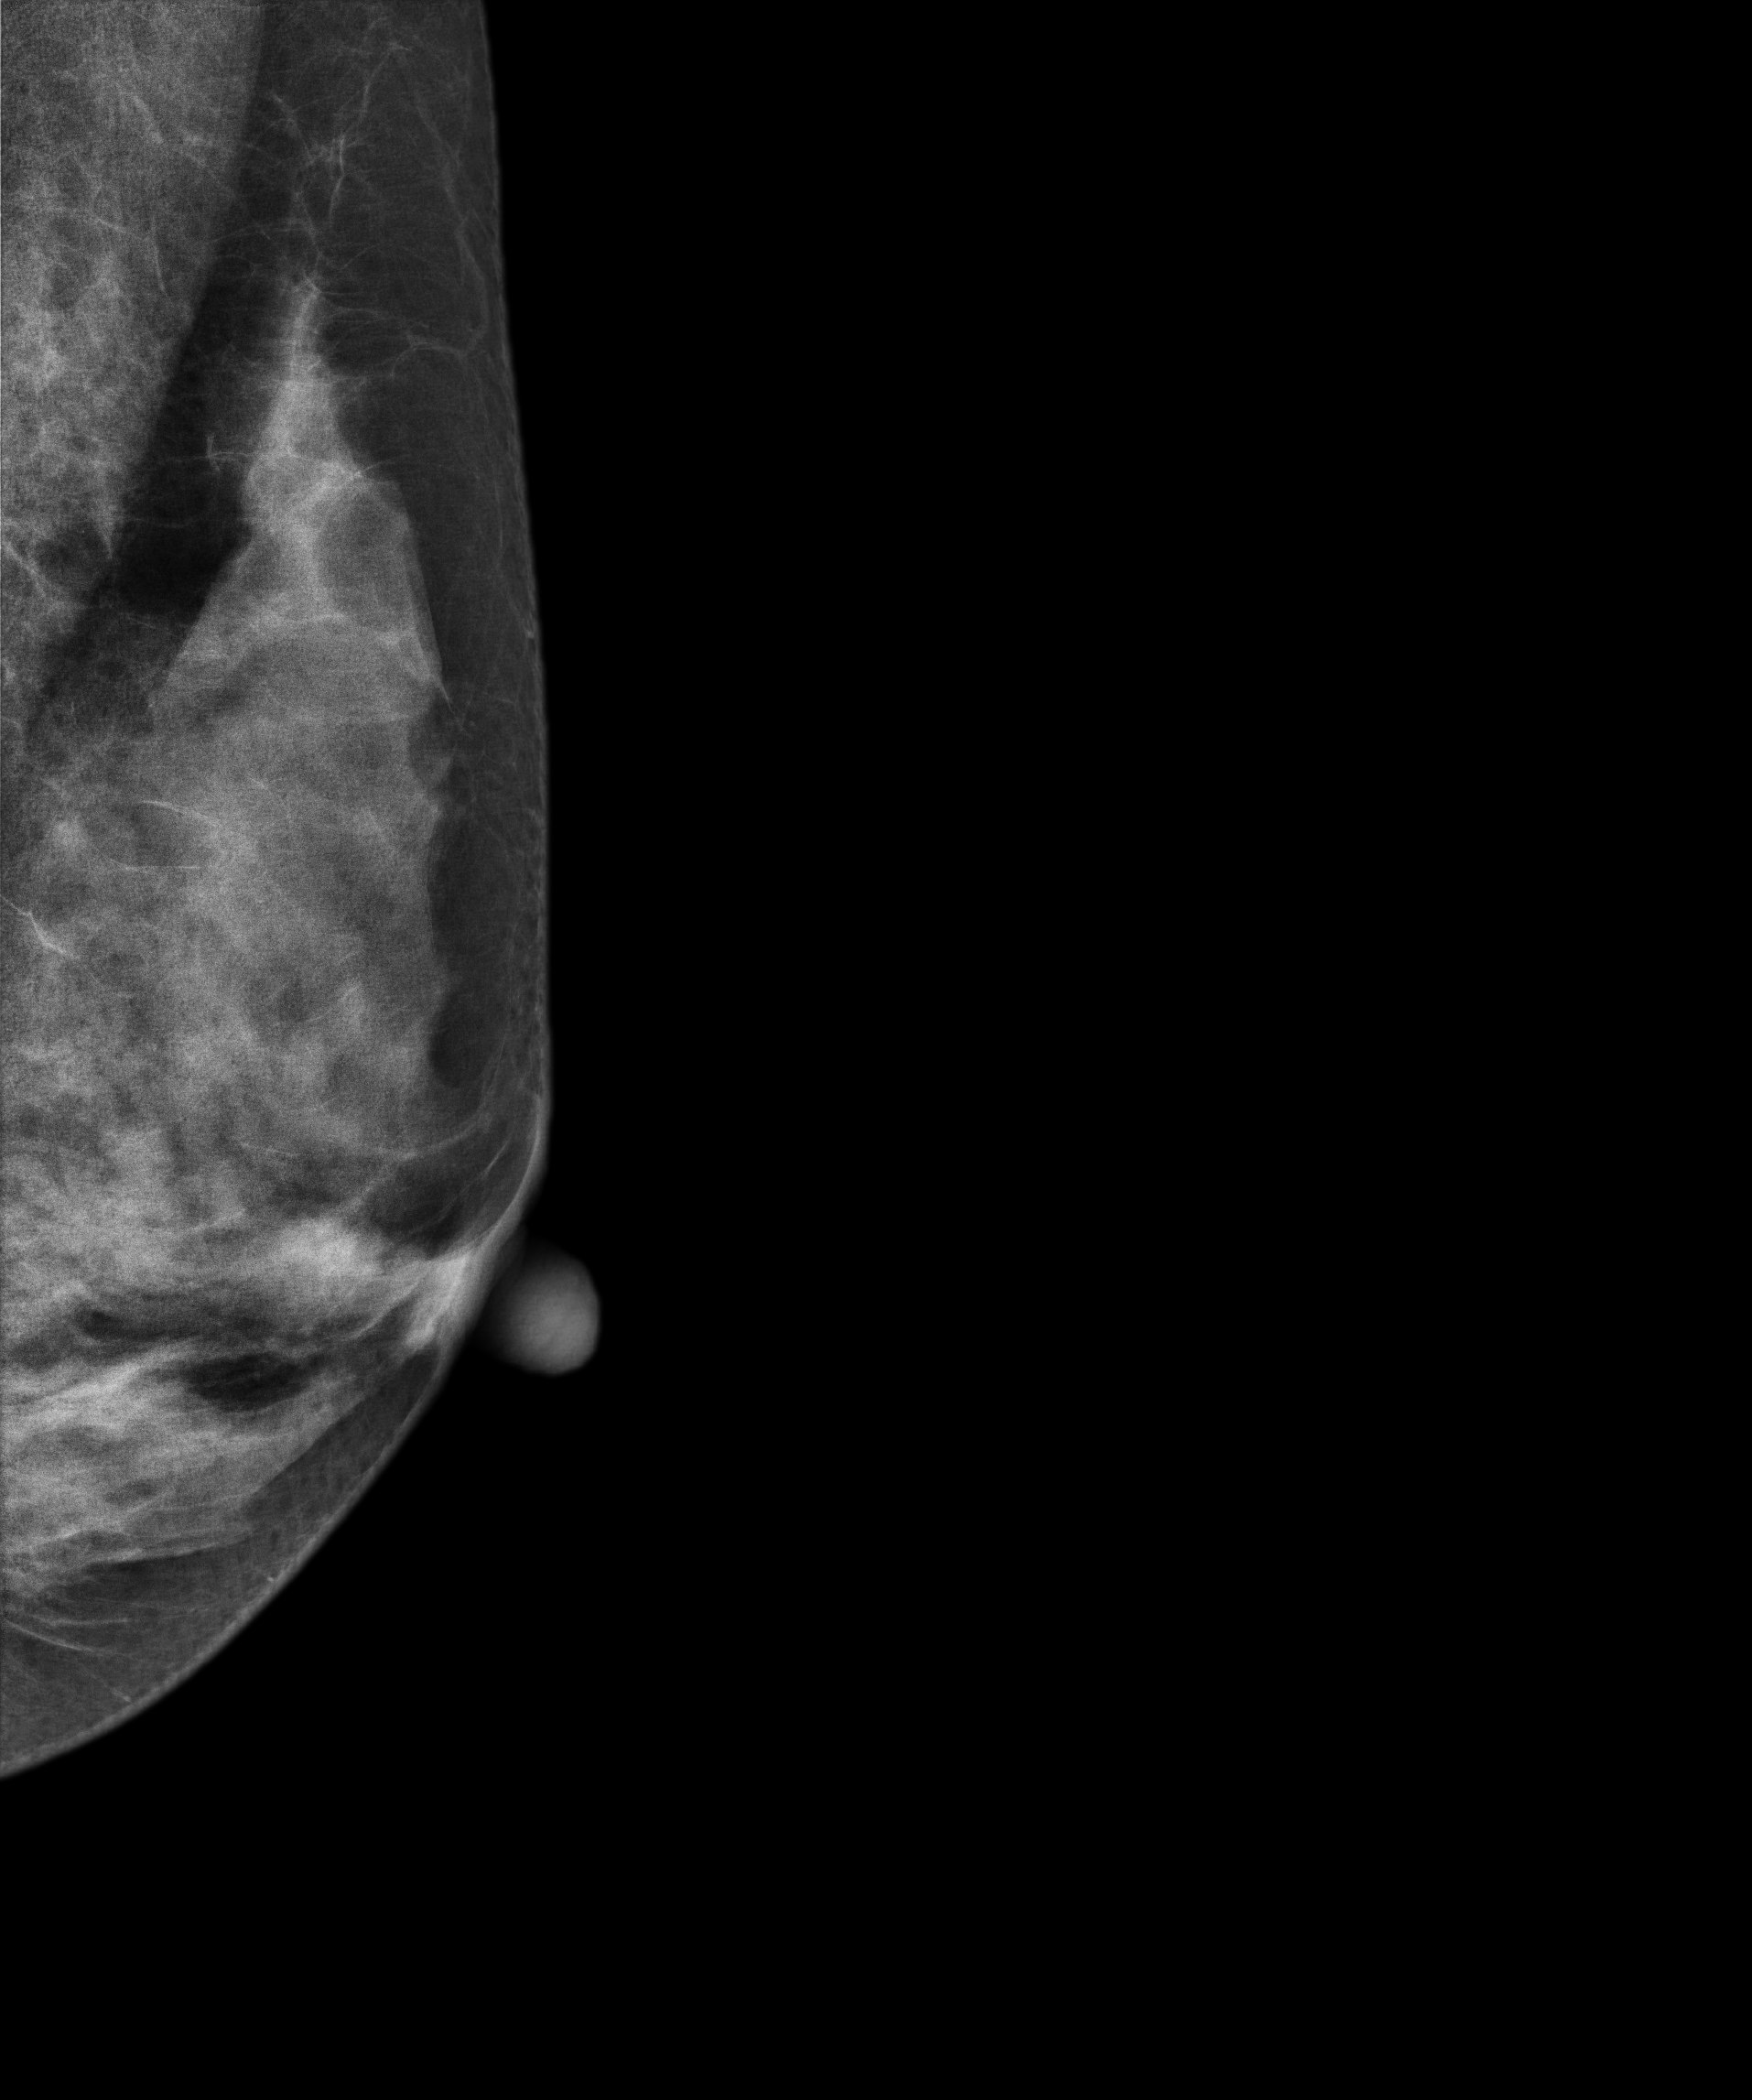
Digital mammography. Left breast, MLO projection. 46 y/o patient.
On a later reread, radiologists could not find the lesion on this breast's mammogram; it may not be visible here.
This breast has a mass, biopsy-confirmed malignant.